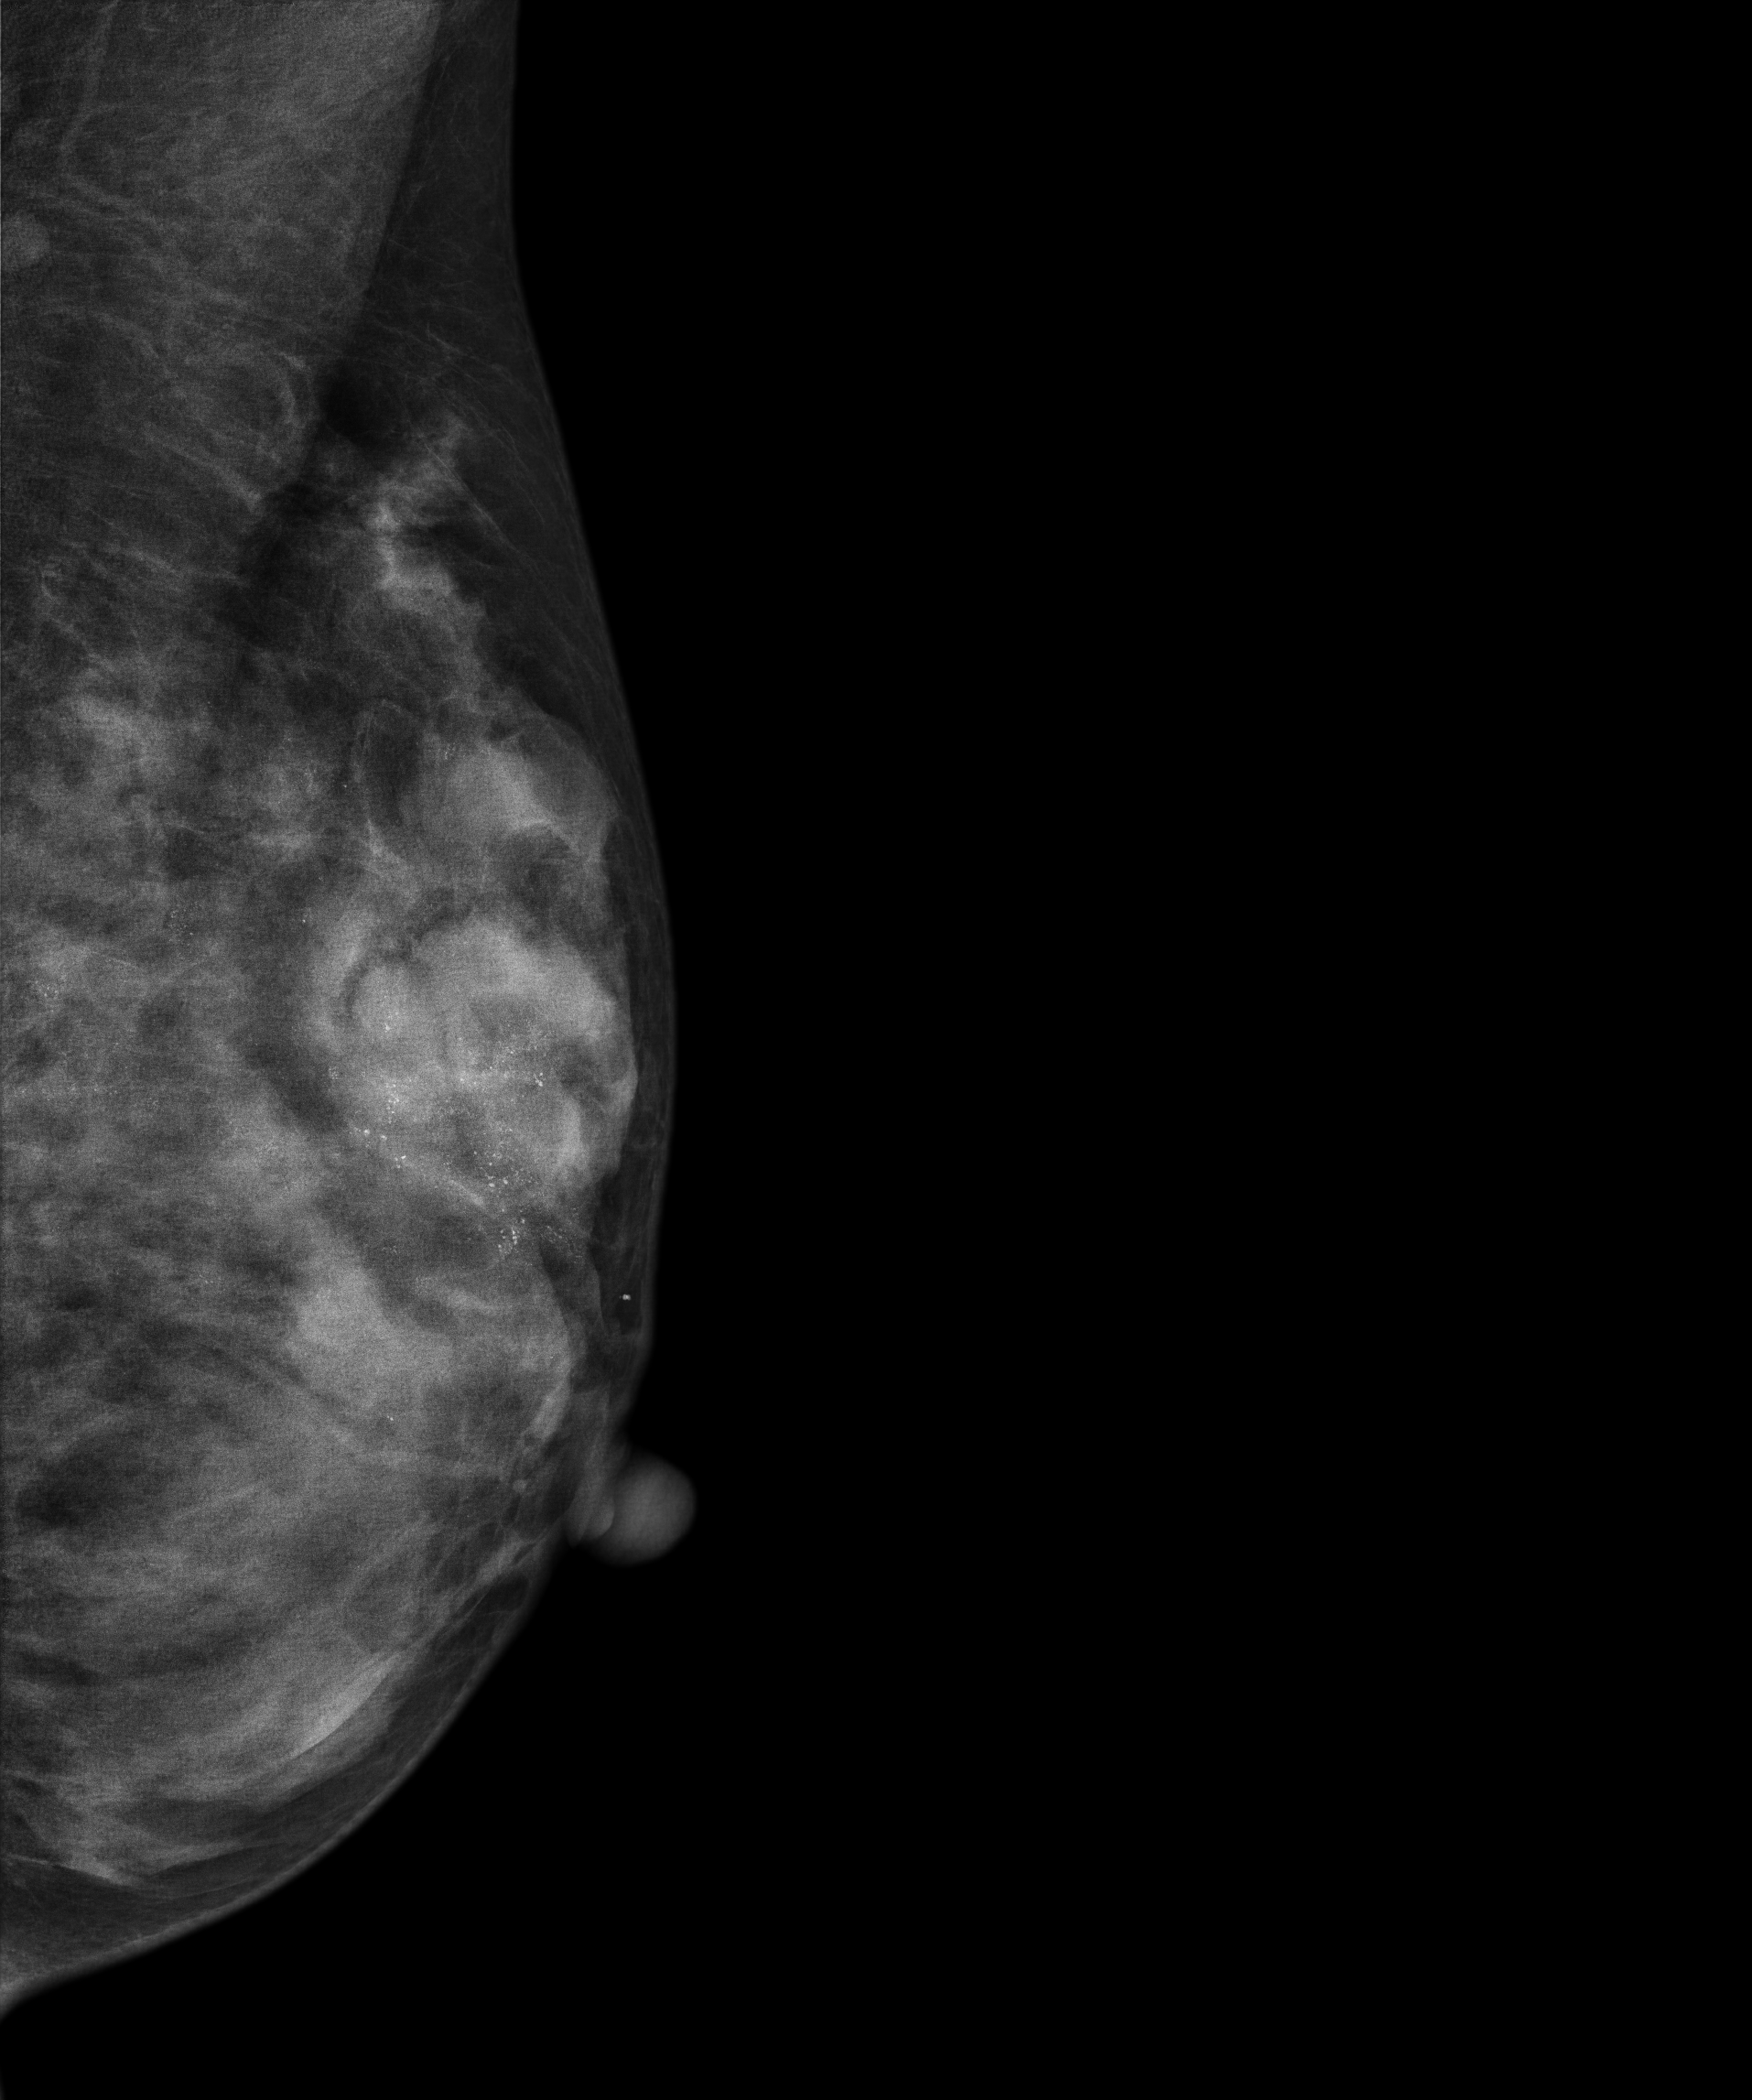
Mammogram — left medio-lateral oblique. 39-year-old patient.
This breast has calcifications, pathology-confirmed malignant. Molecular subtype: luminal B.